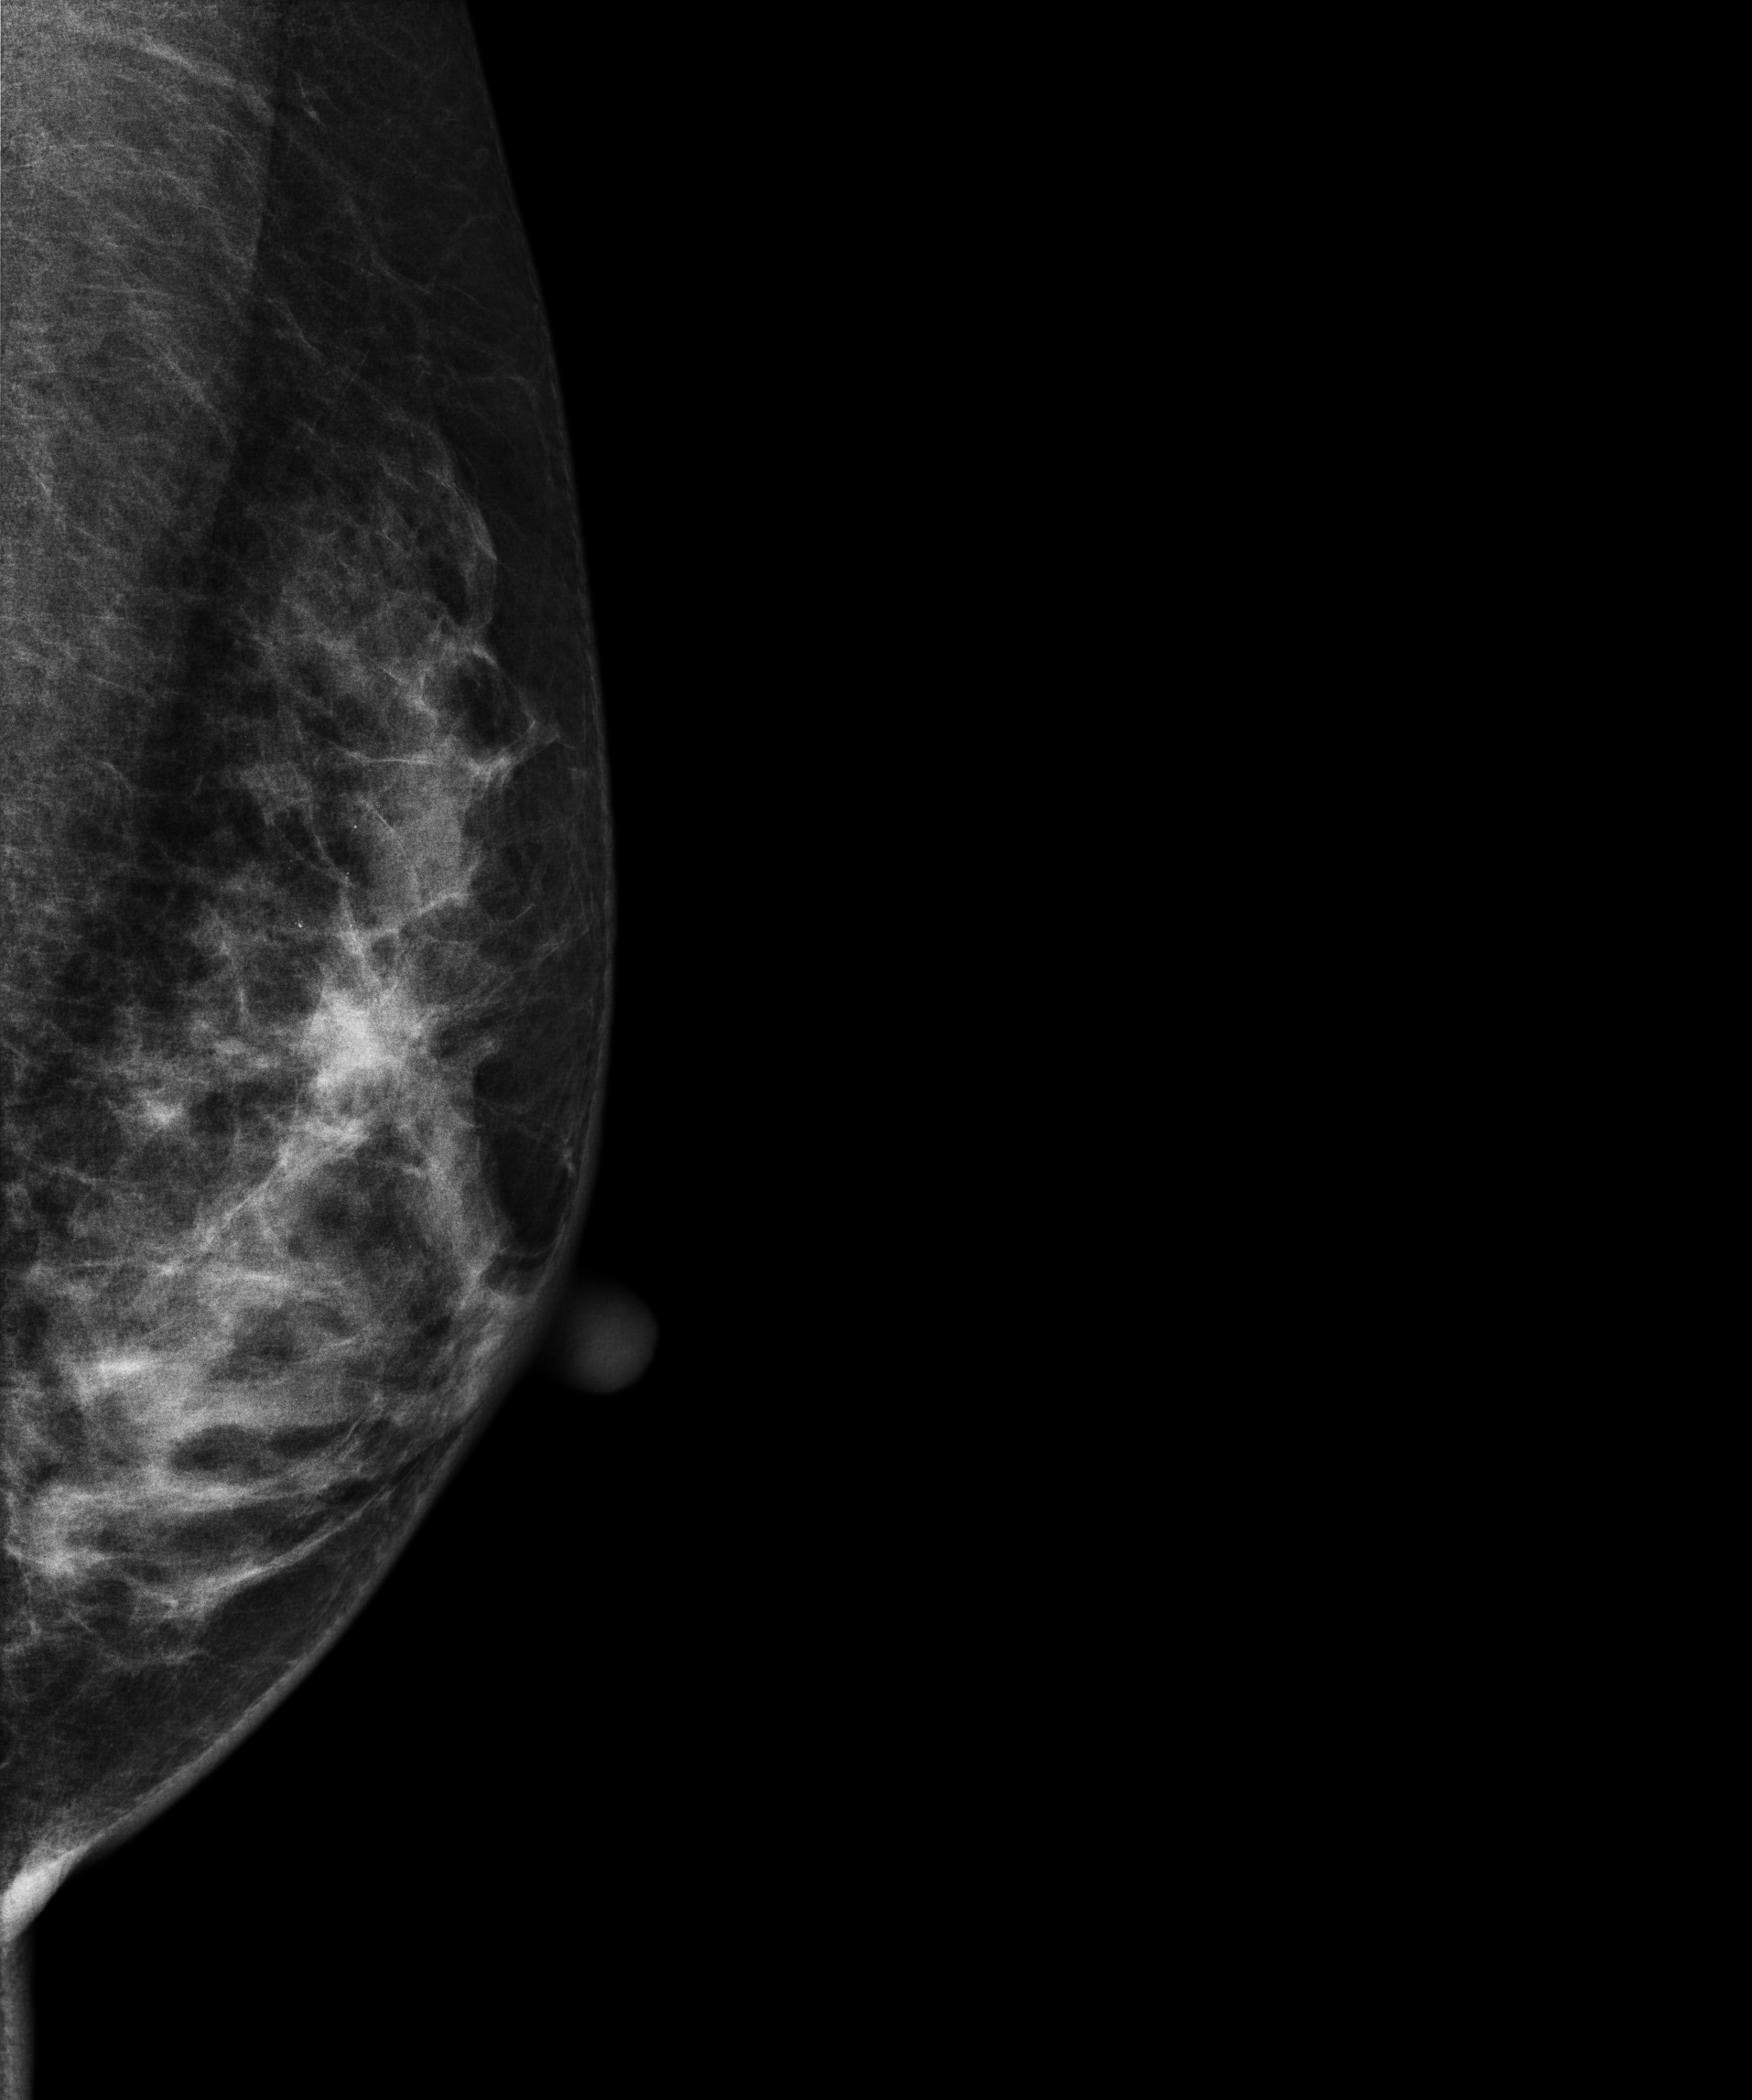
Digital mammography. Left breast, MLO projection. 43-year-old patient.
This breast has a mass, pathology-confirmed malignant. Molecular subtype: luminal B.